Mammogram, left breast, medio-lateral oblique view. 59-year-old patient.
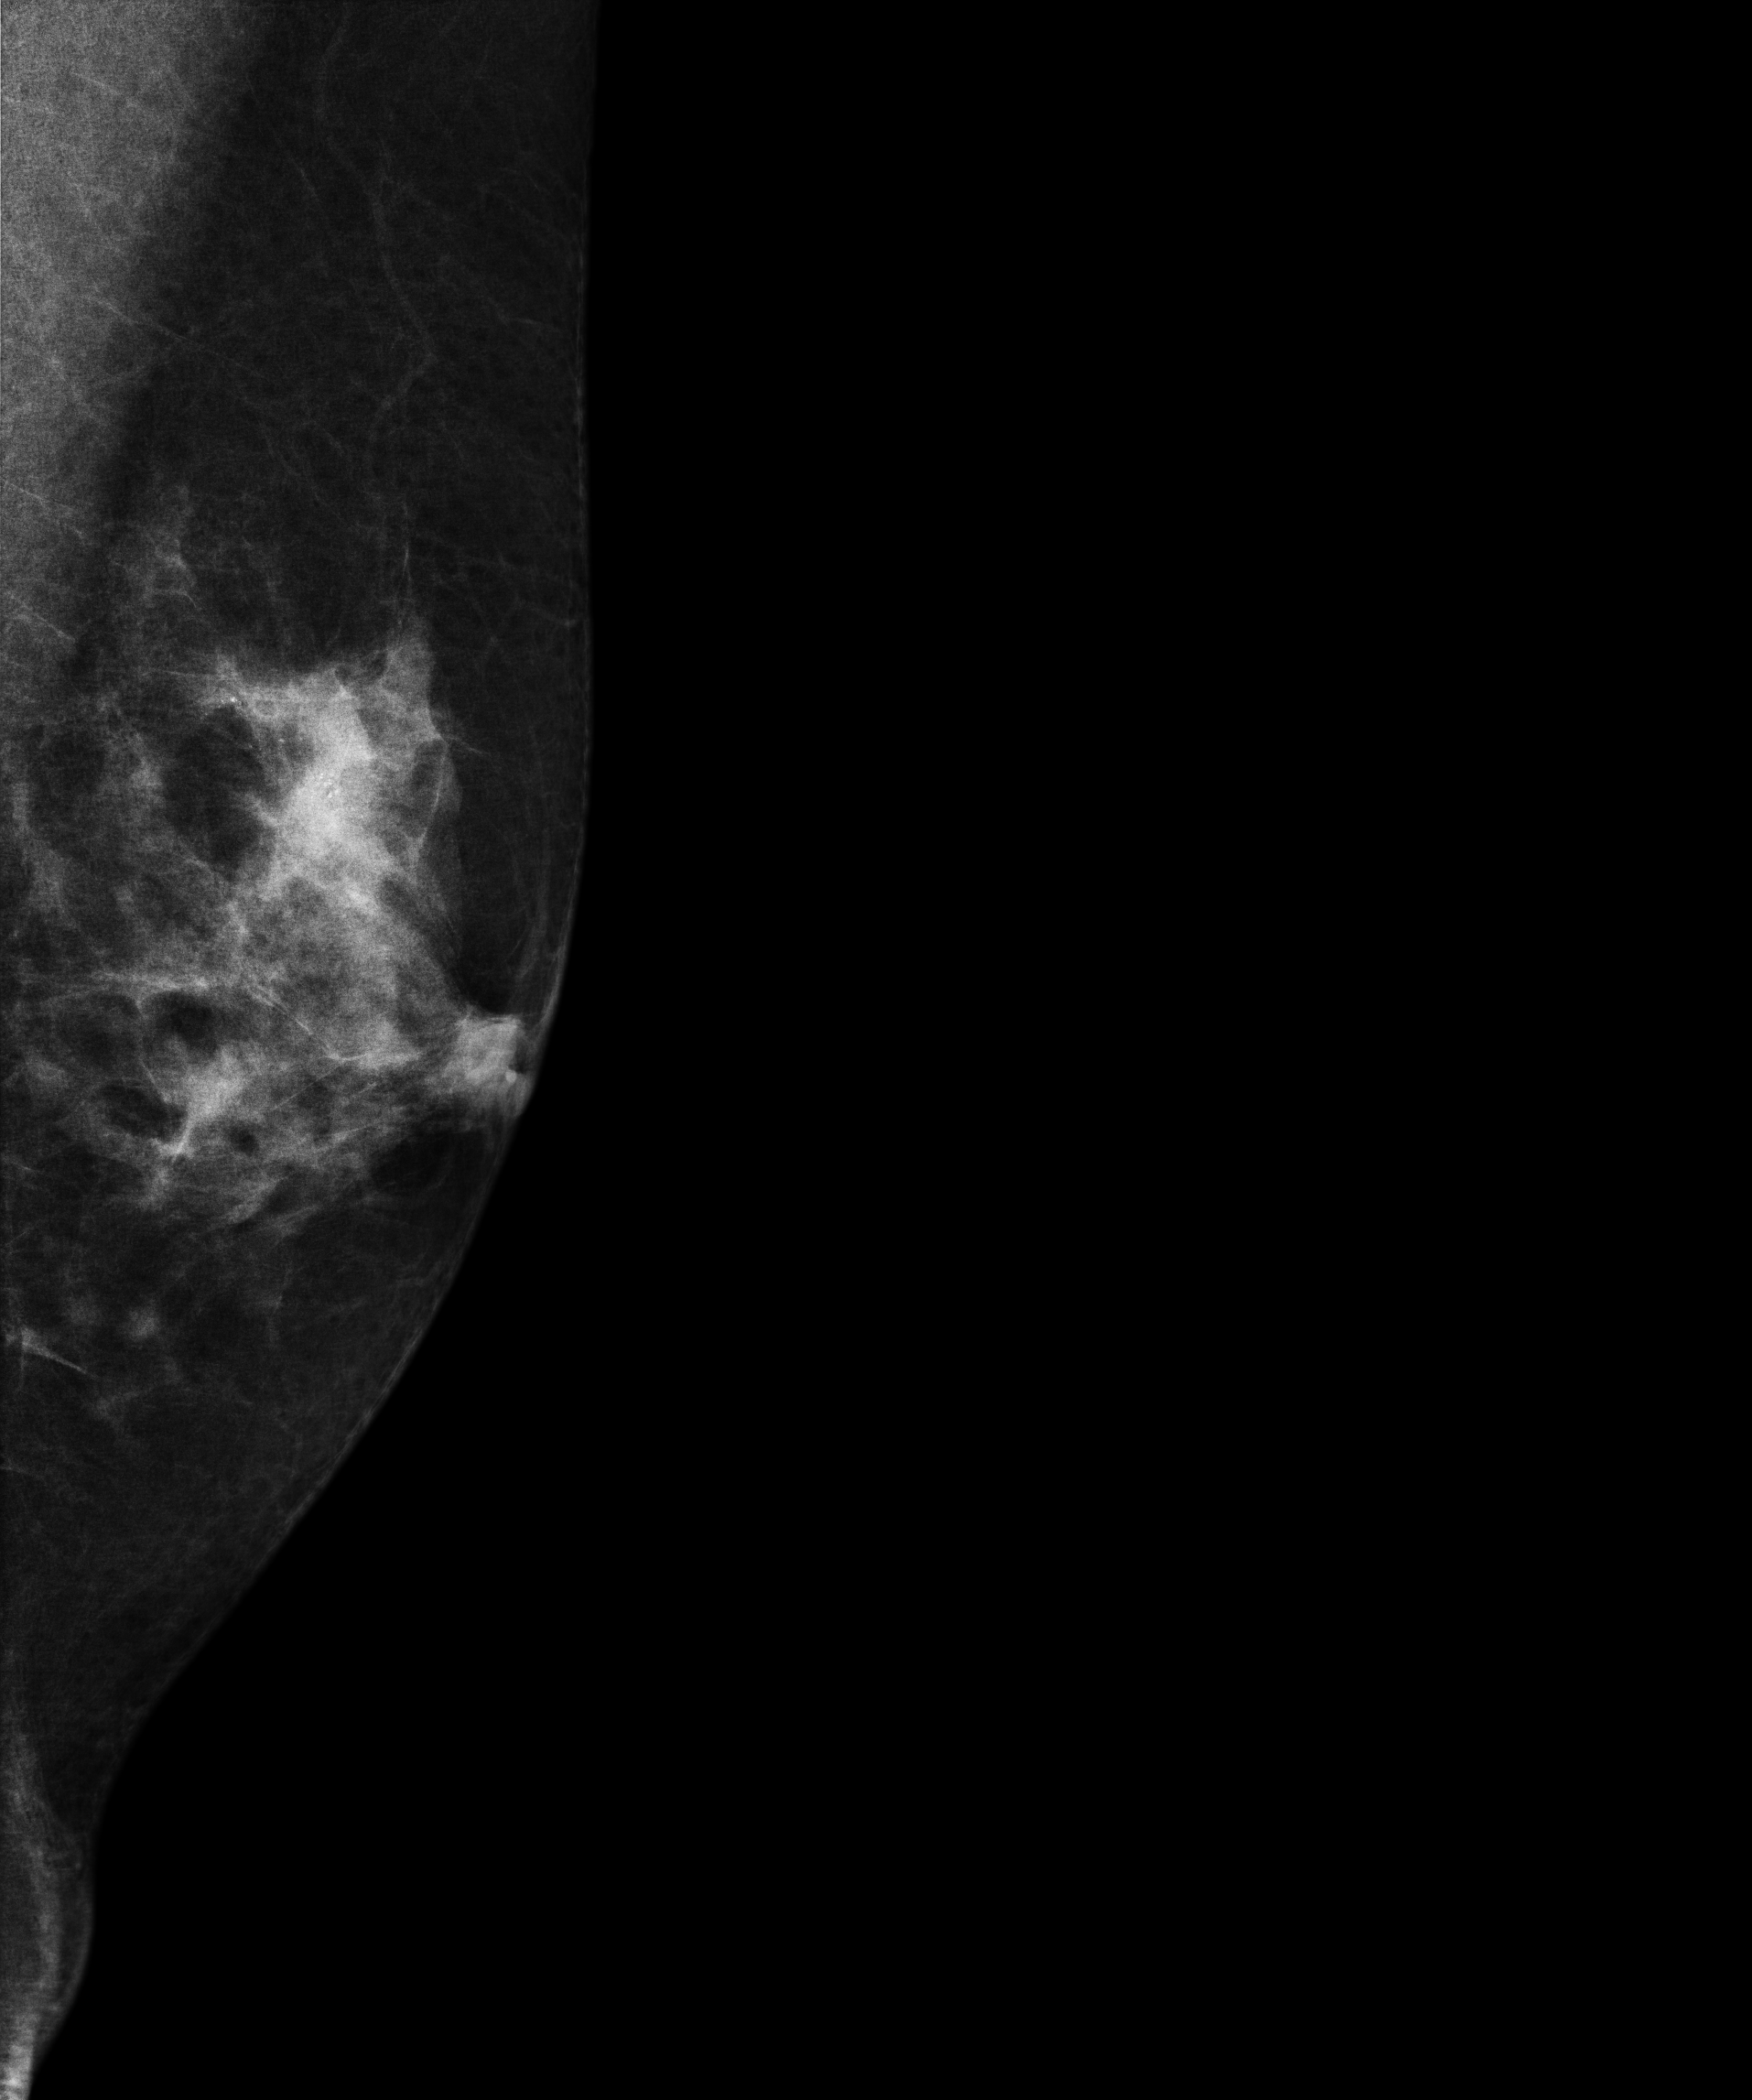
This breast has a mass and calcifications, histologically confirmed malignant. Molecular subtype: luminal B.